Digital mammography. Right breast, CC projection. 44 y/o patient.
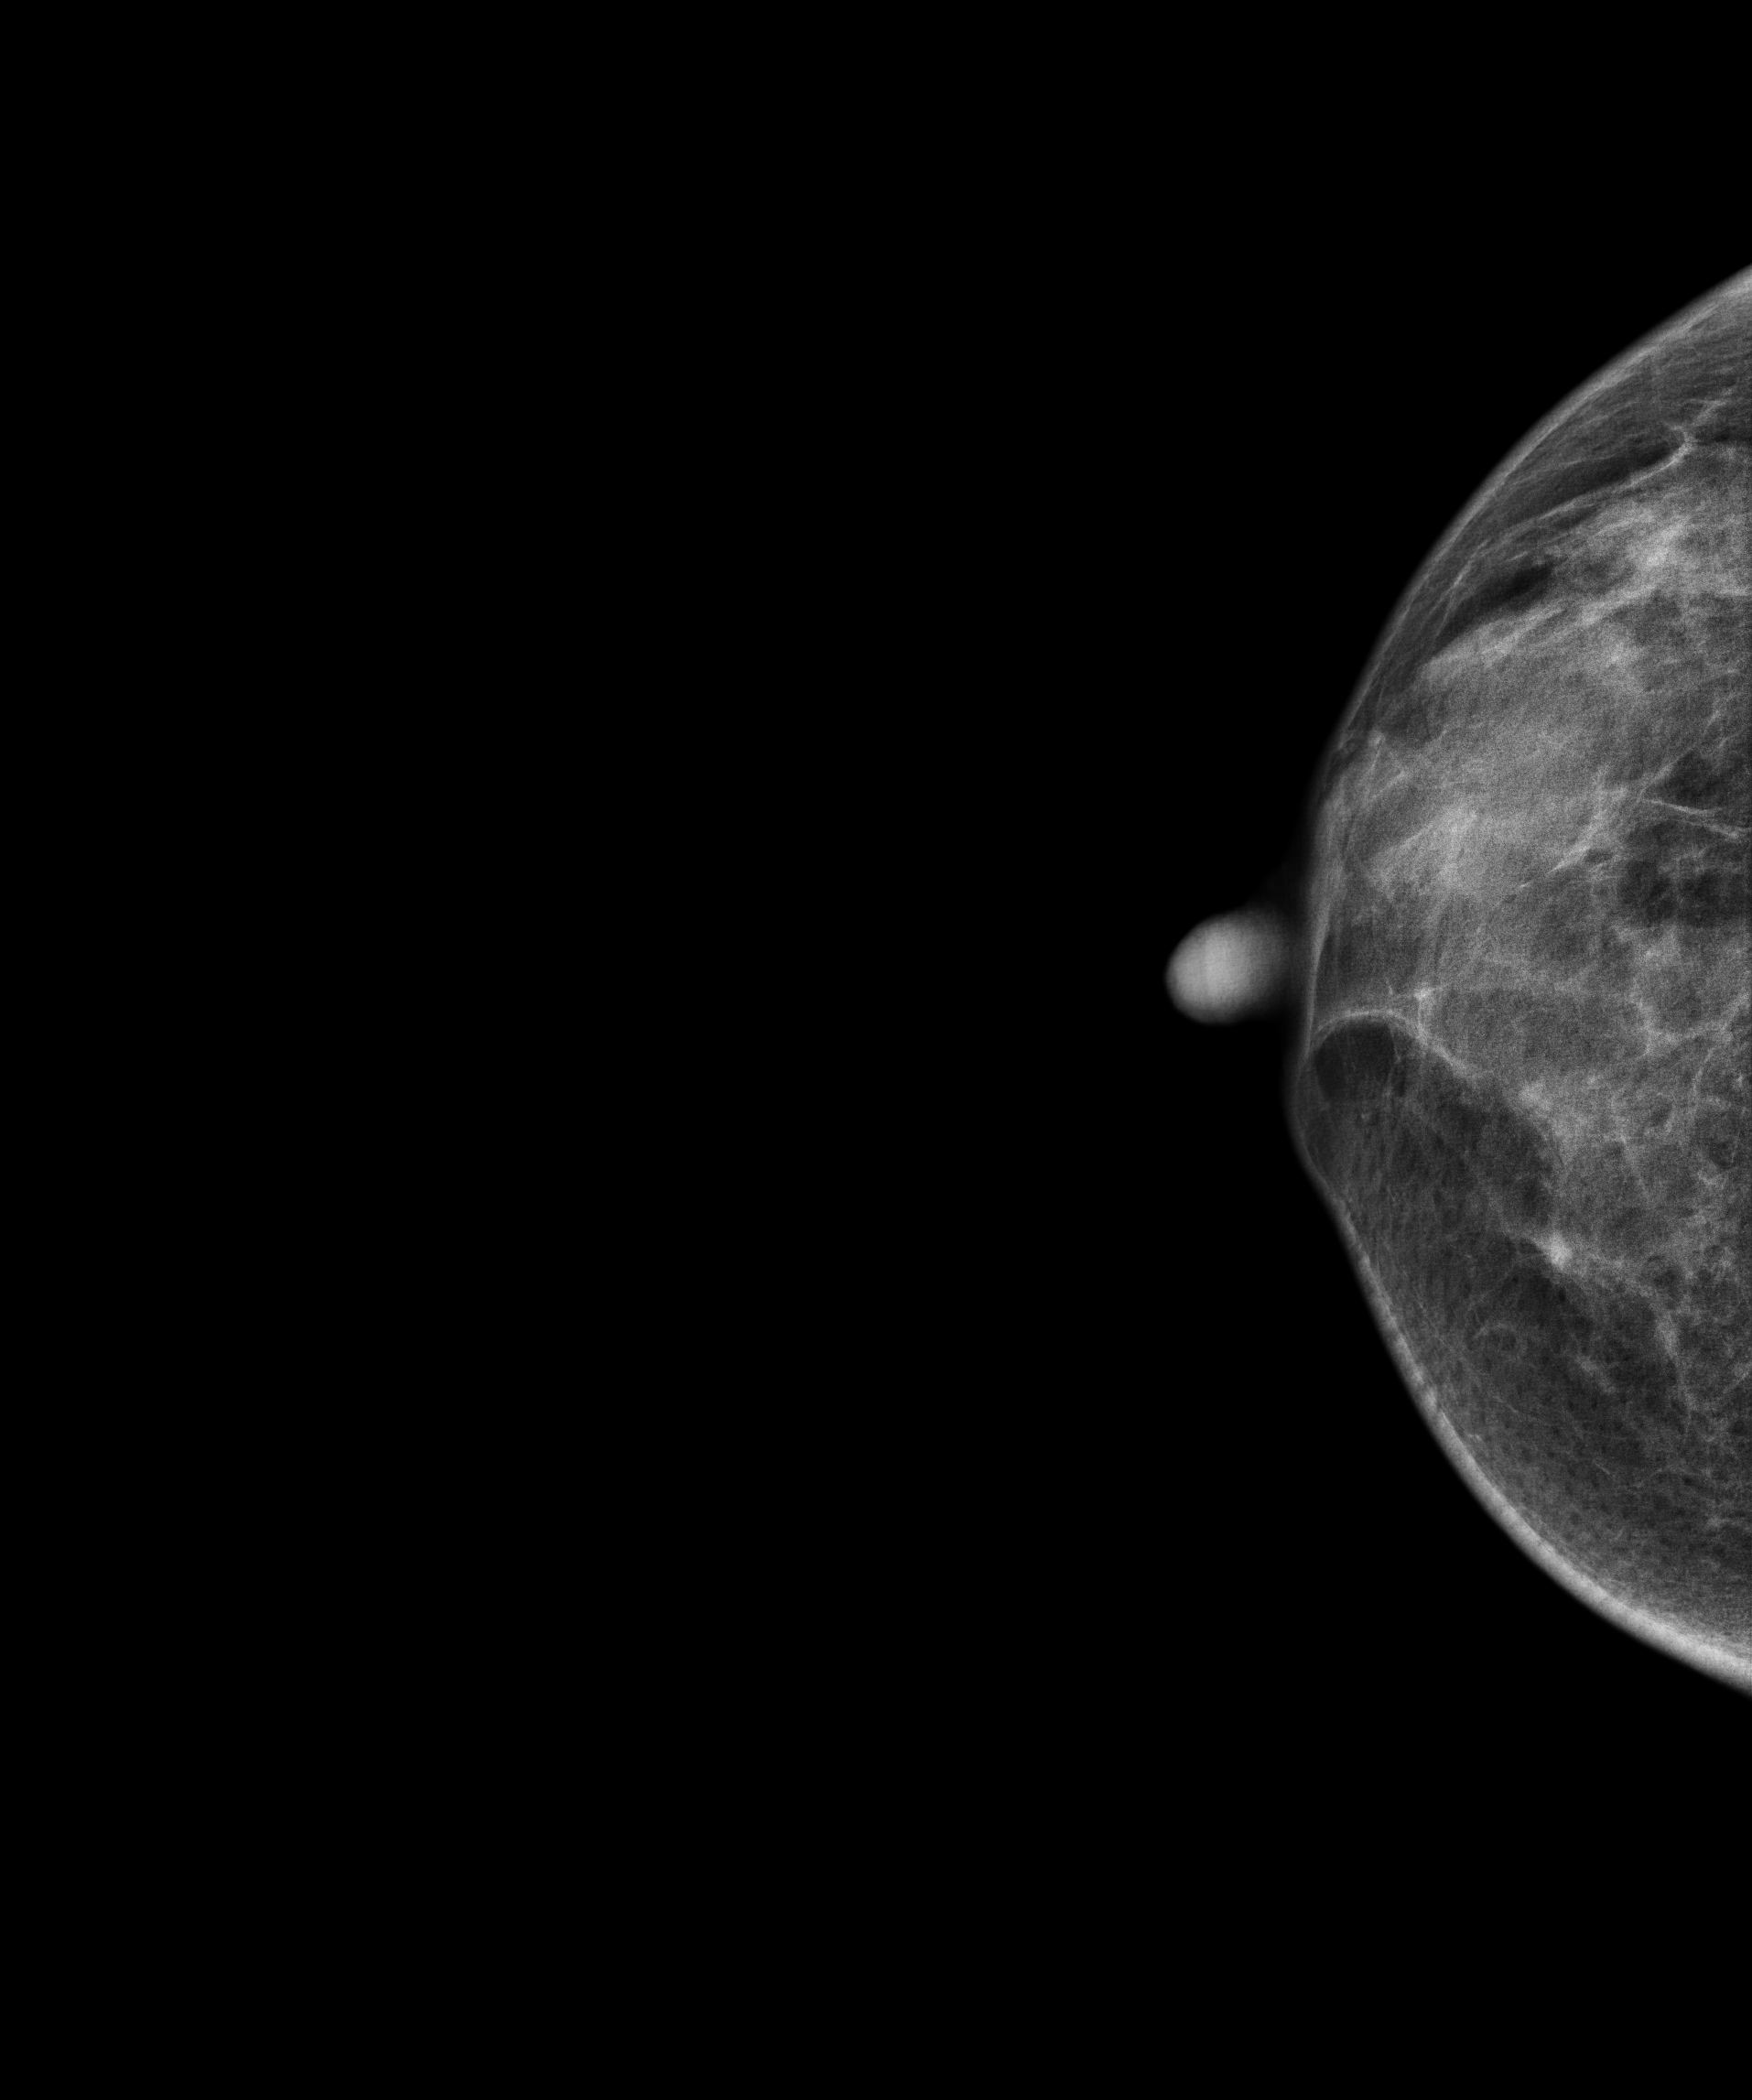
This breast has a mass, histologically confirmed benign.